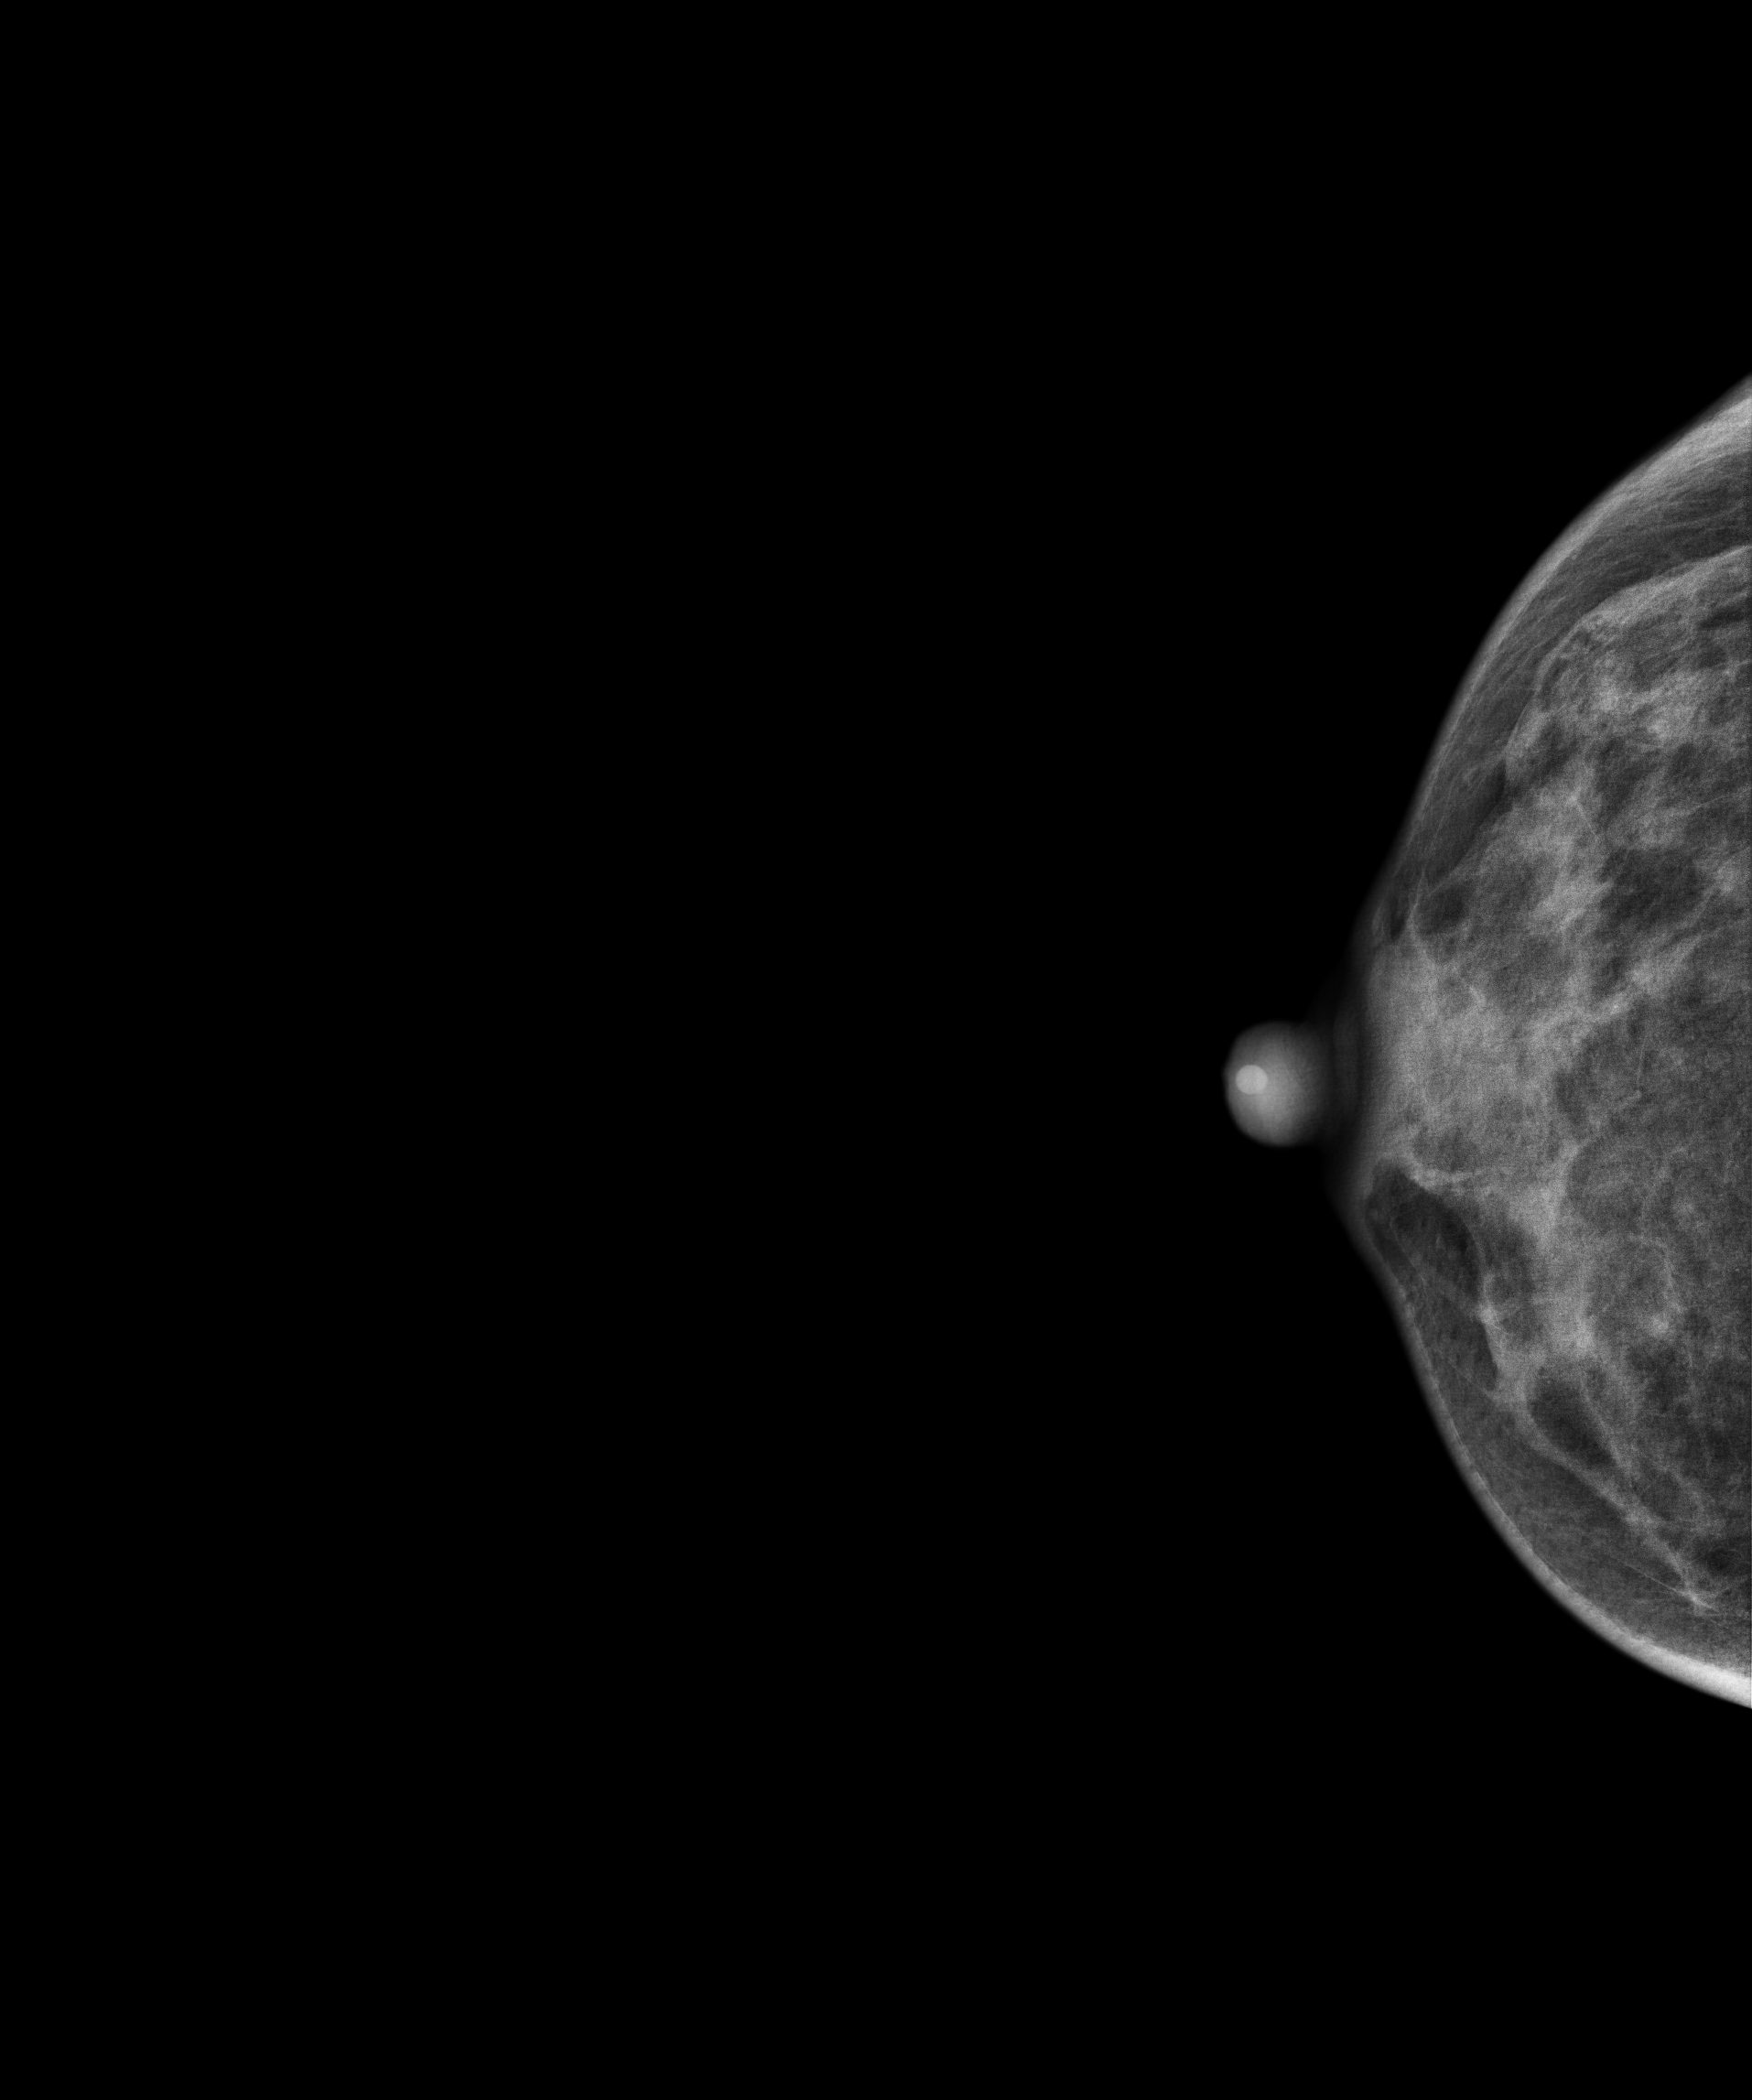
Mammogram — right cranio-caudal. 39-year-old patient.
Contralateral breast — no documented abnormality on this side.